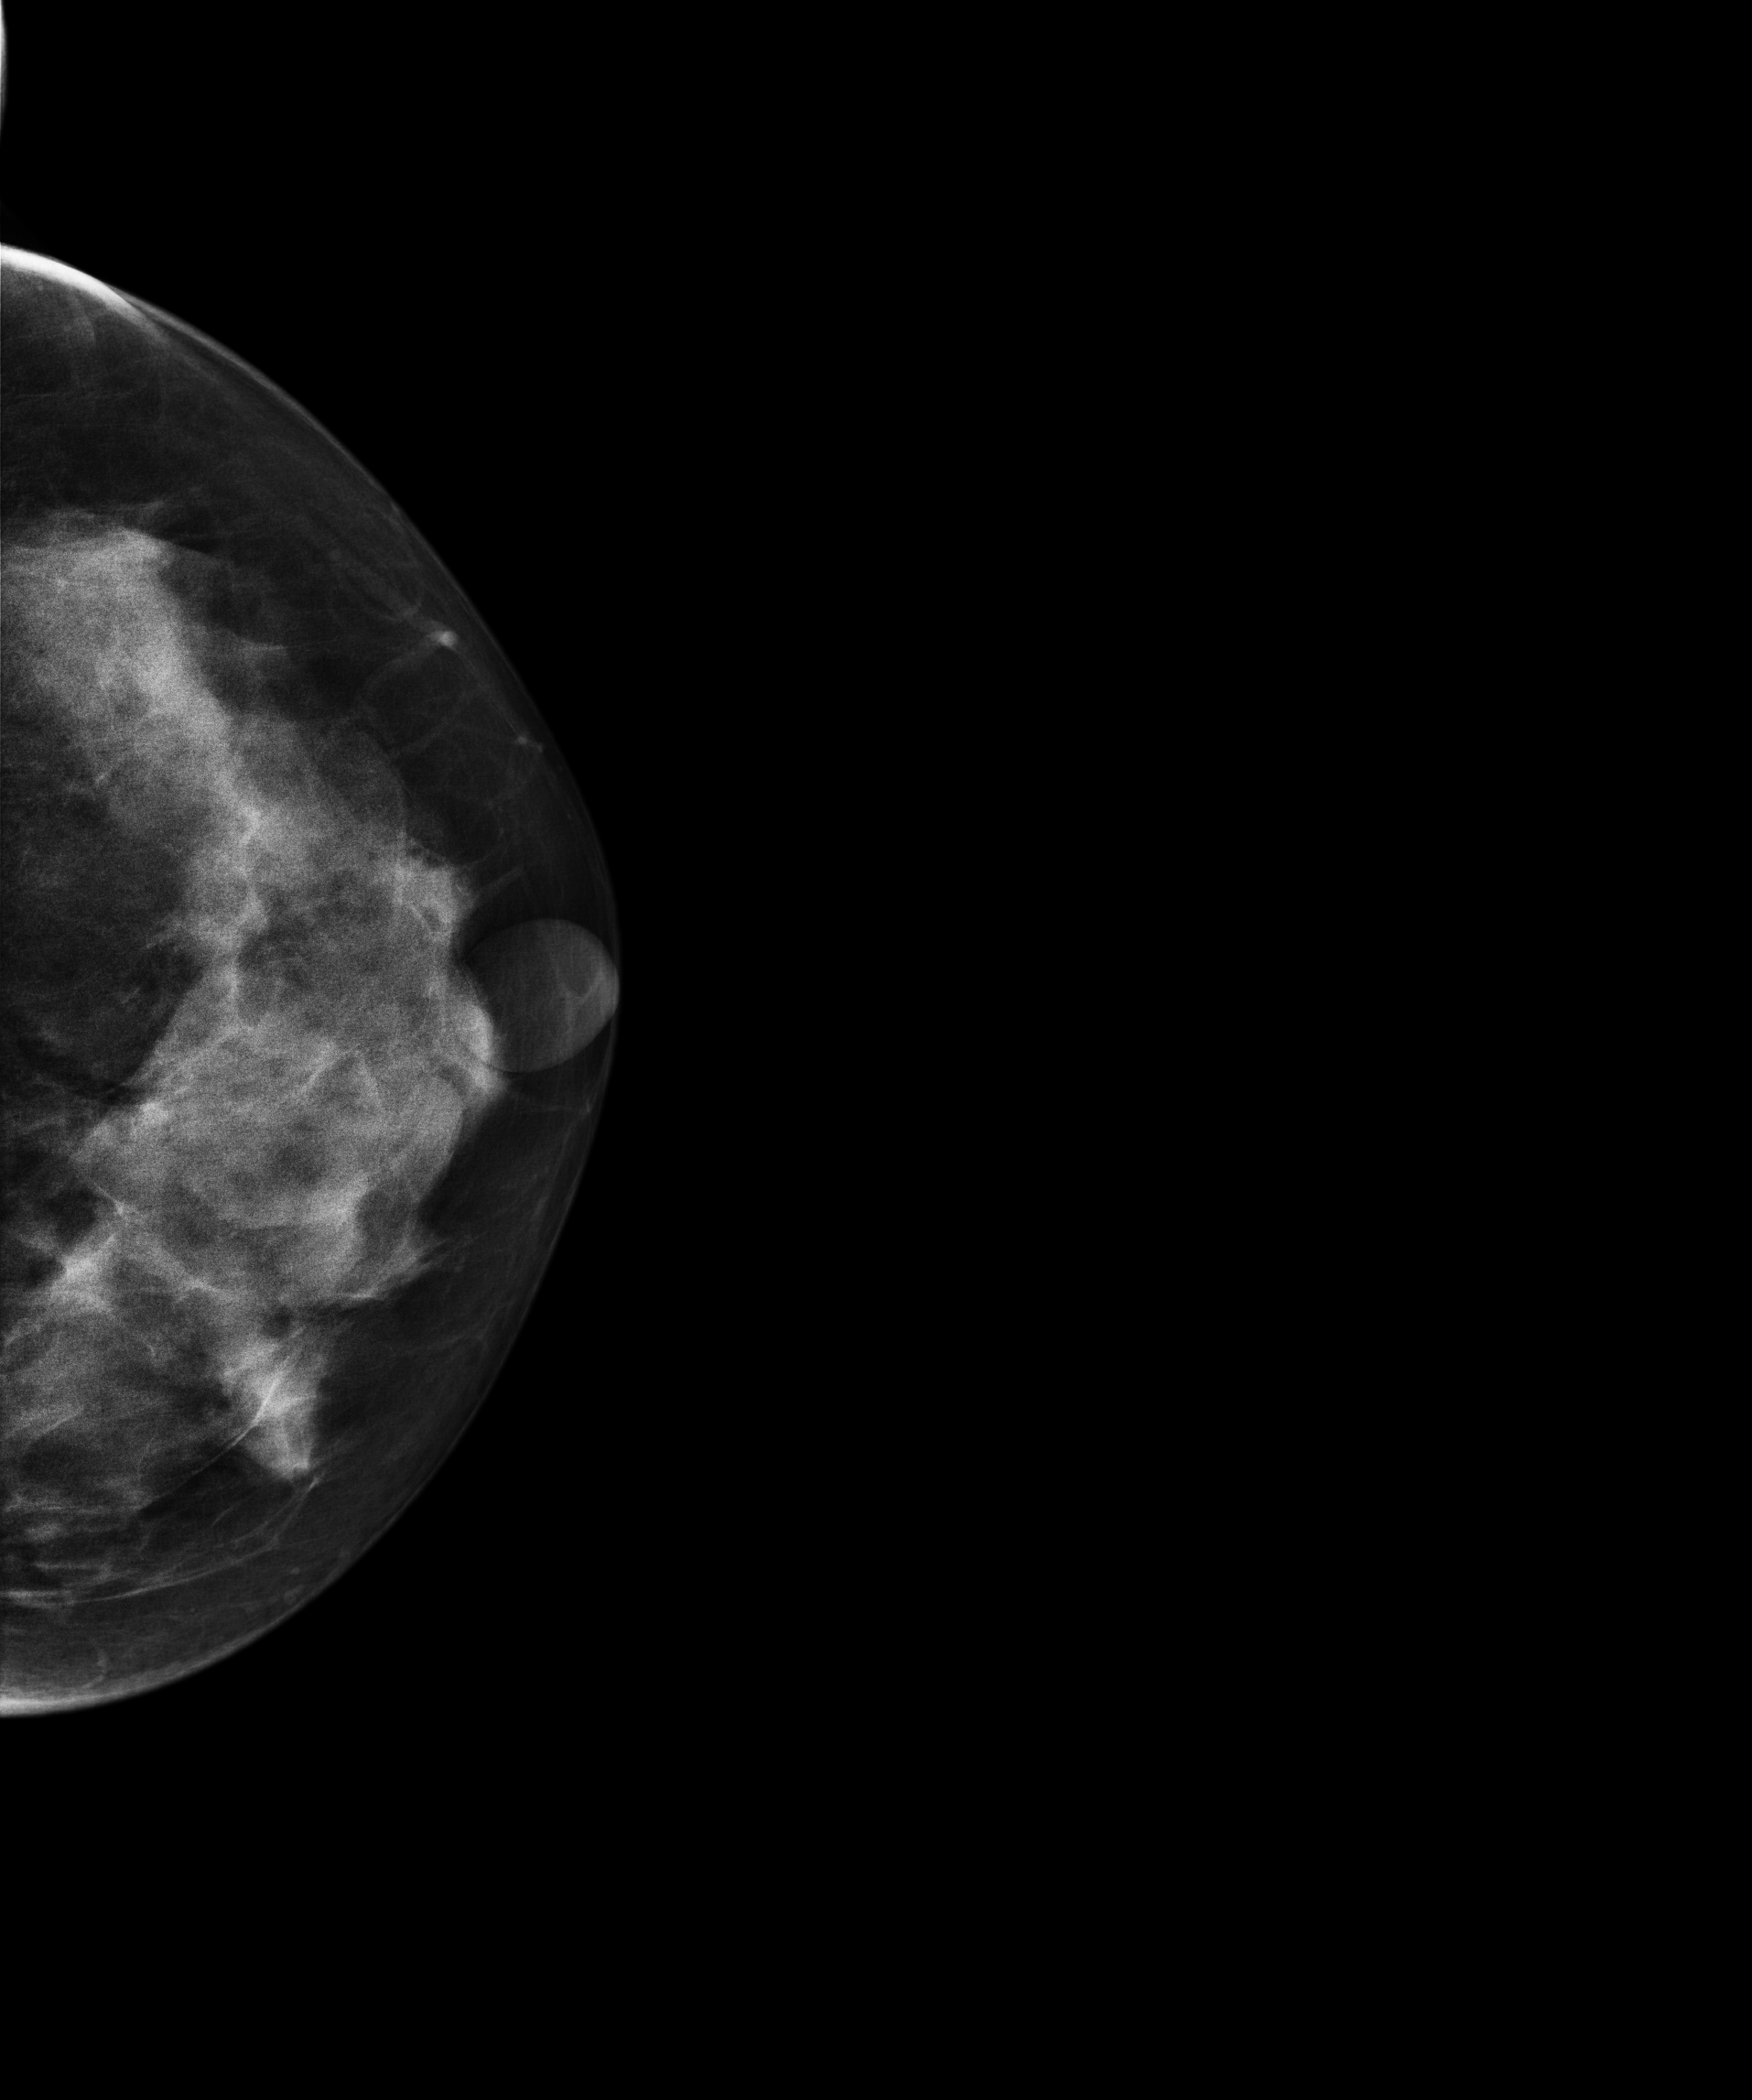
Left-breast mammogram, cranio-caudal. 48-year-old patient.
Contralateral breast — no documented abnormality on this side.